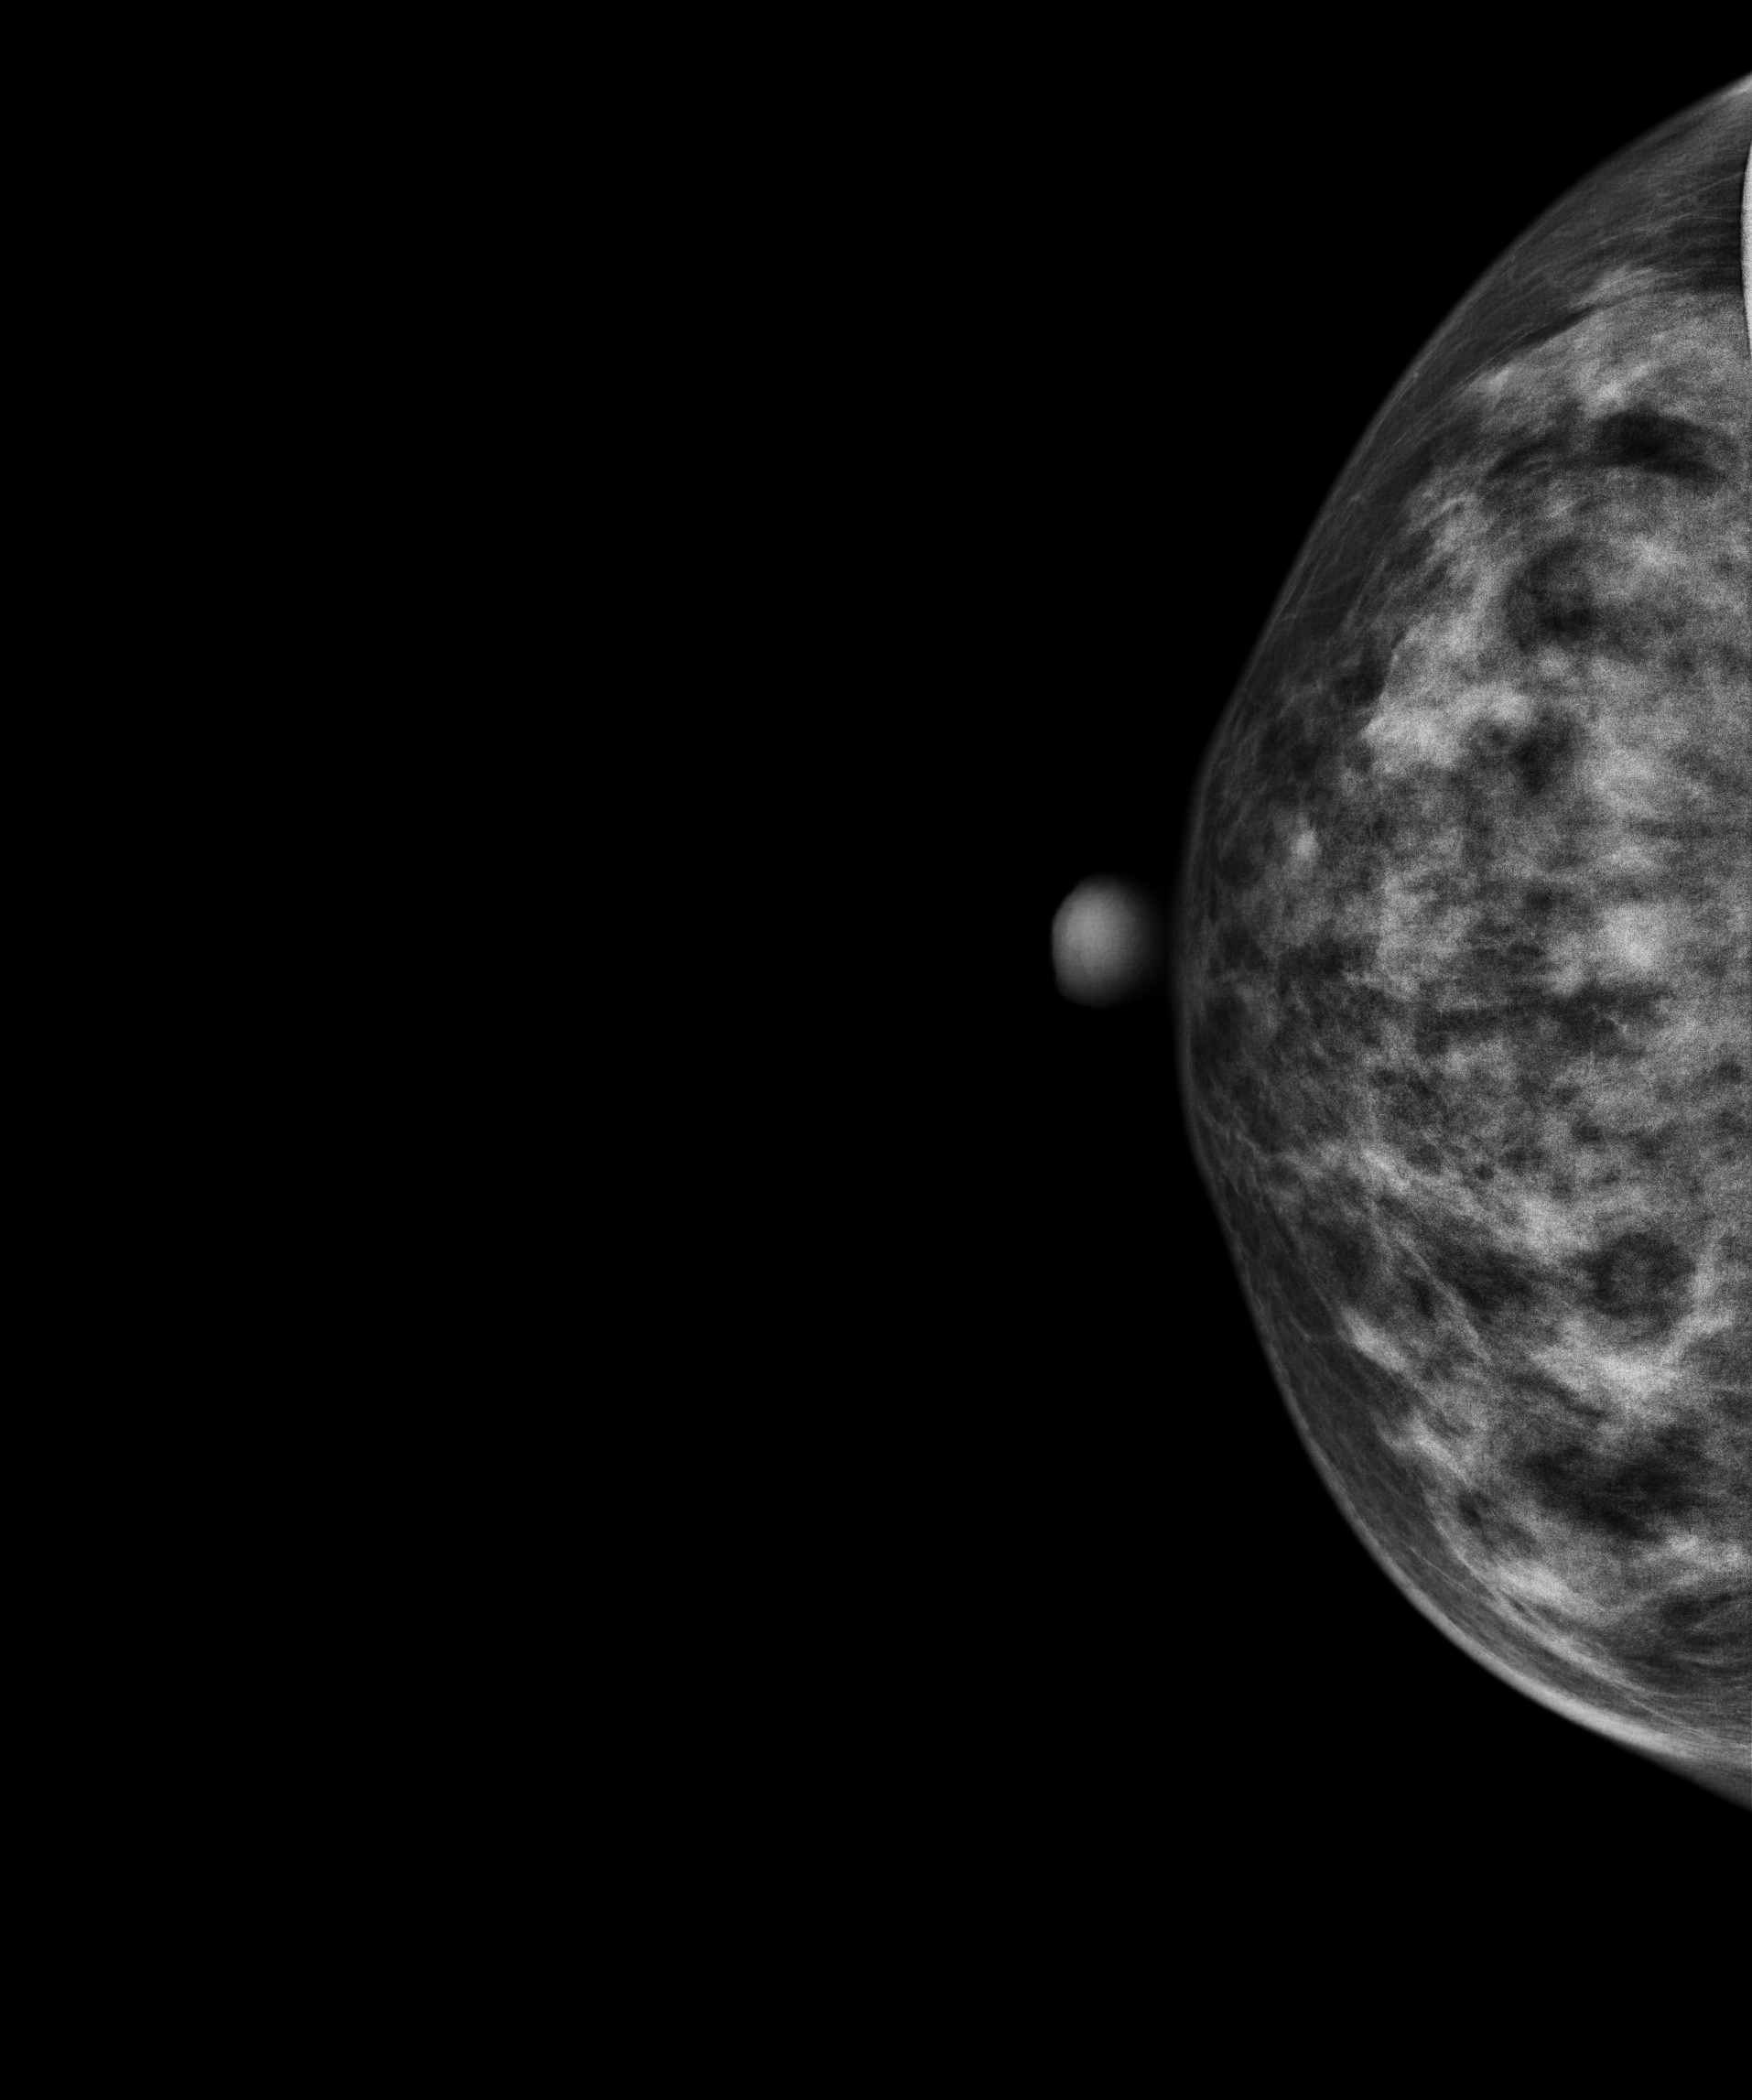
Right-breast mammogram, cranio-caudal. 44-year-old patient.
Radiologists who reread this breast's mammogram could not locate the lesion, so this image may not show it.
This breast has a mass, pathology-confirmed benign.